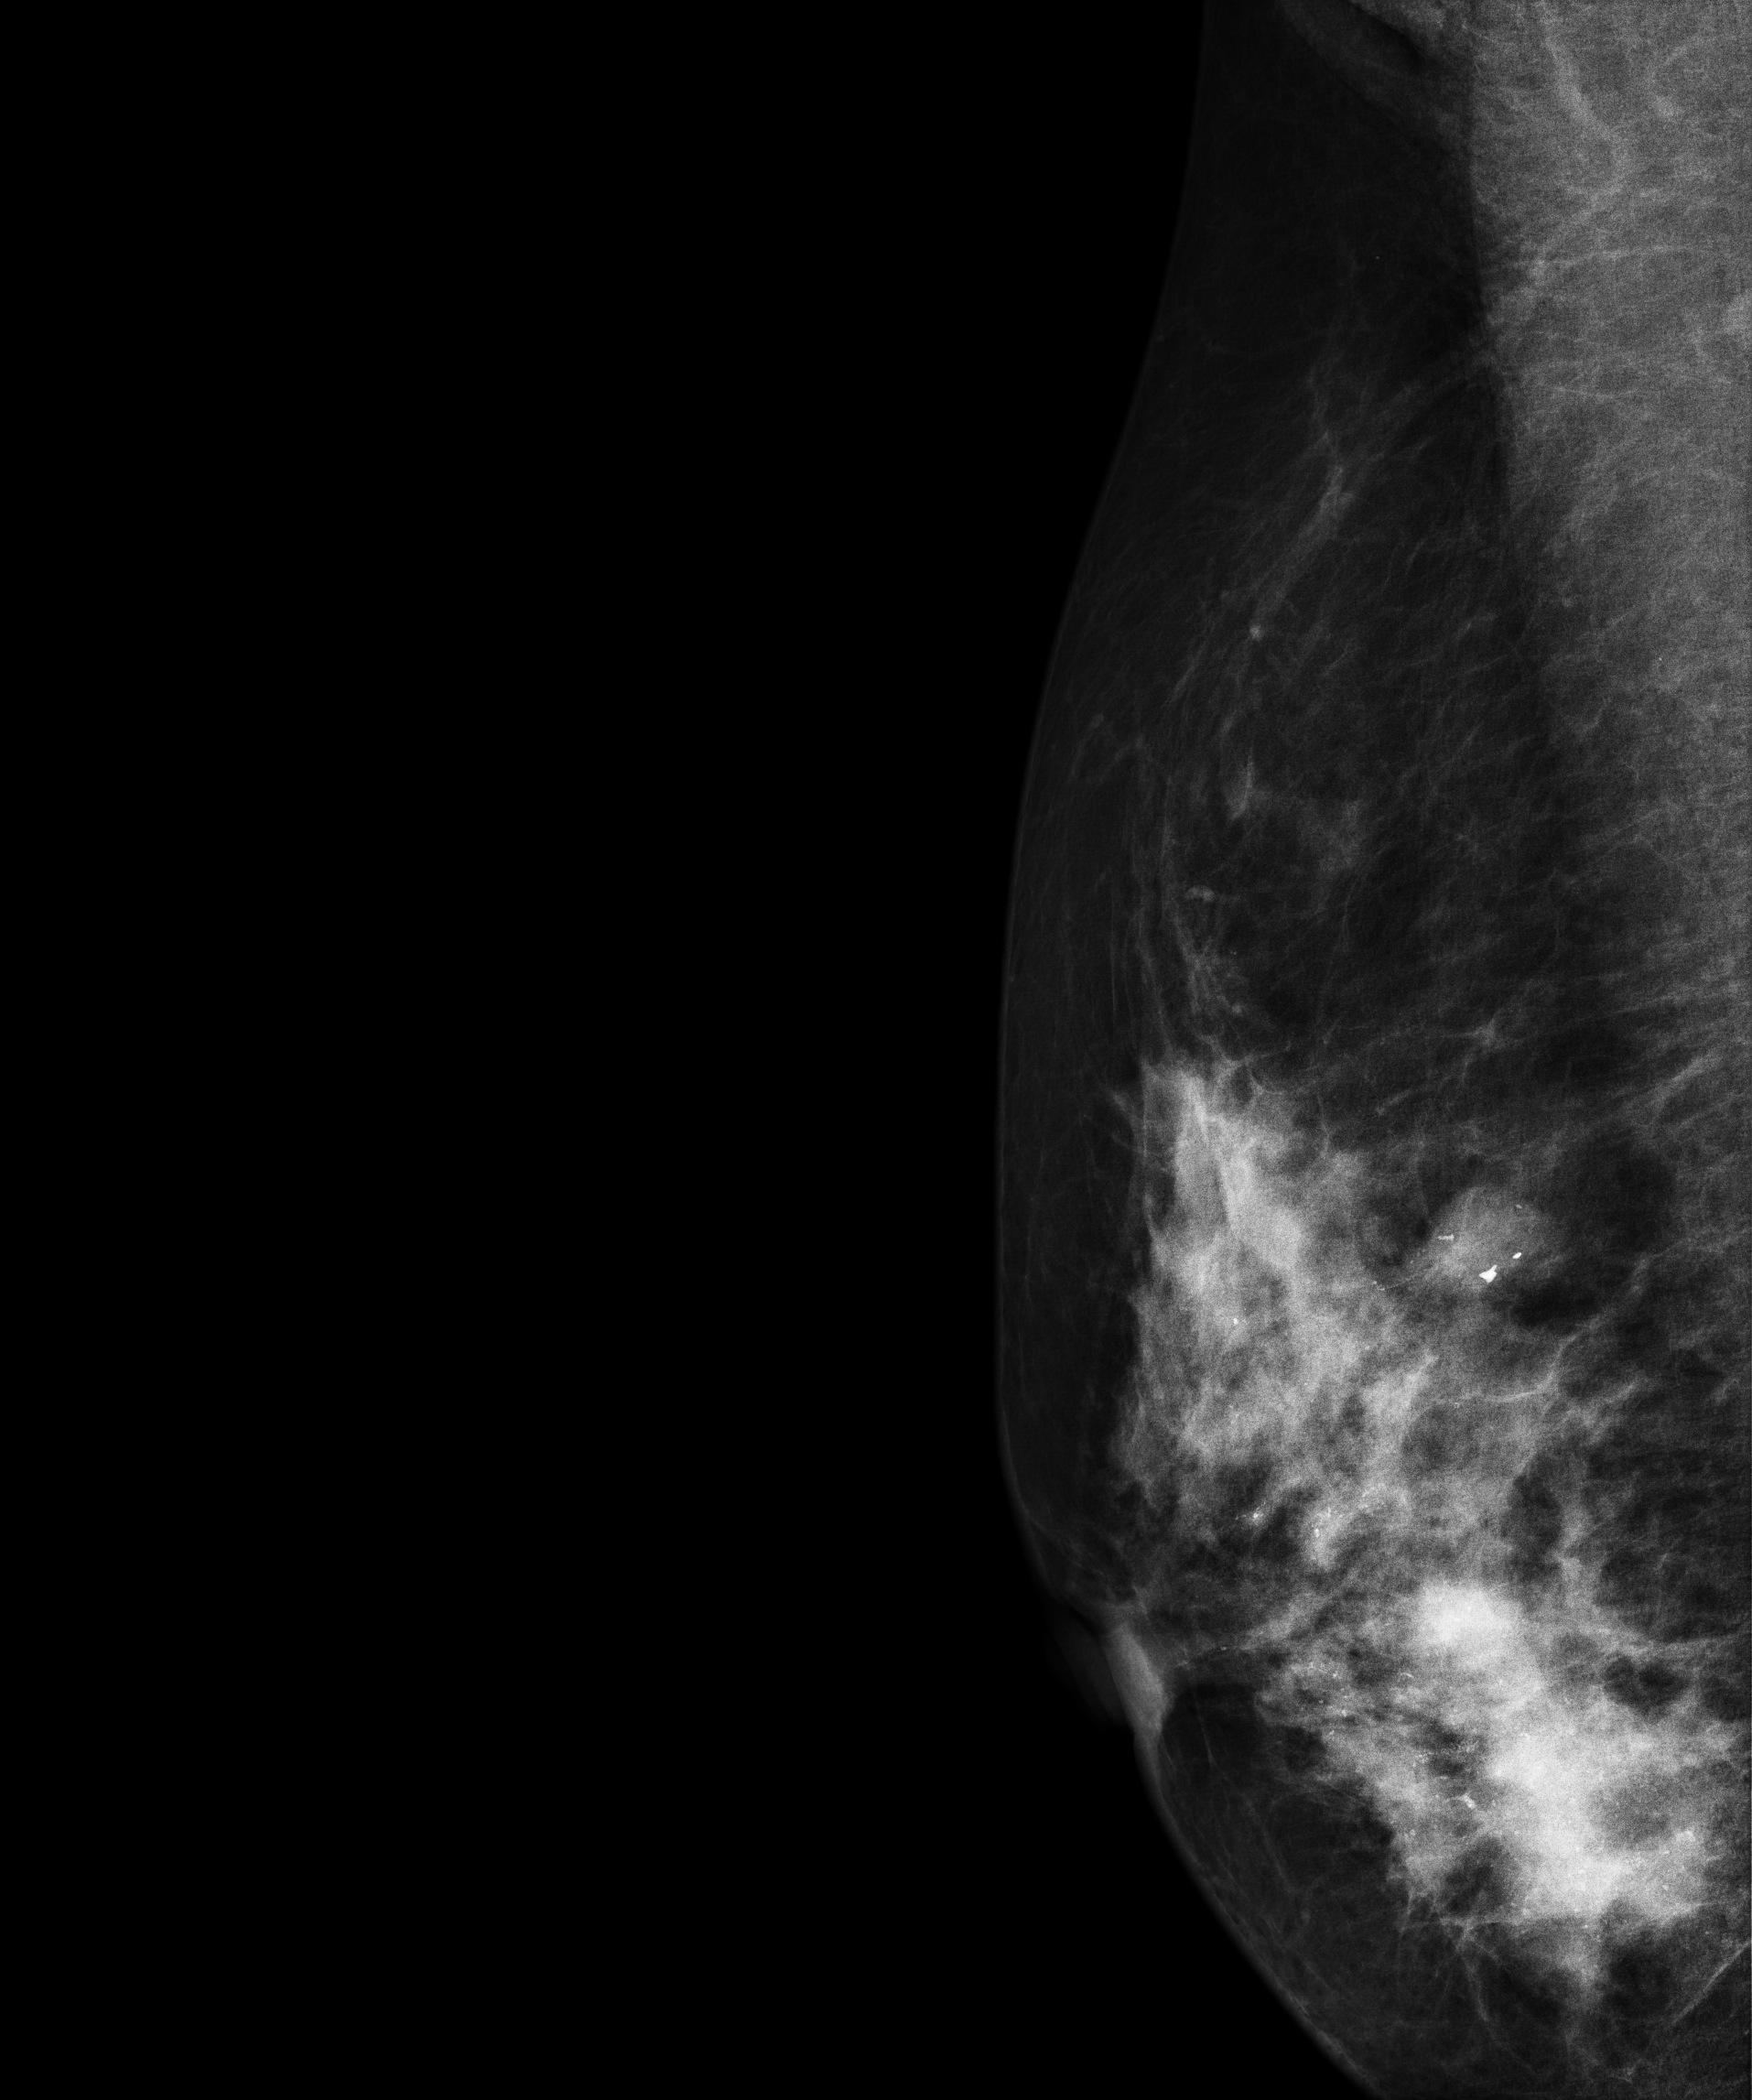
Mammogram — right MLO. 50-year-old patient.
This breast has a mass and calcifications, biopsy-confirmed malignant.